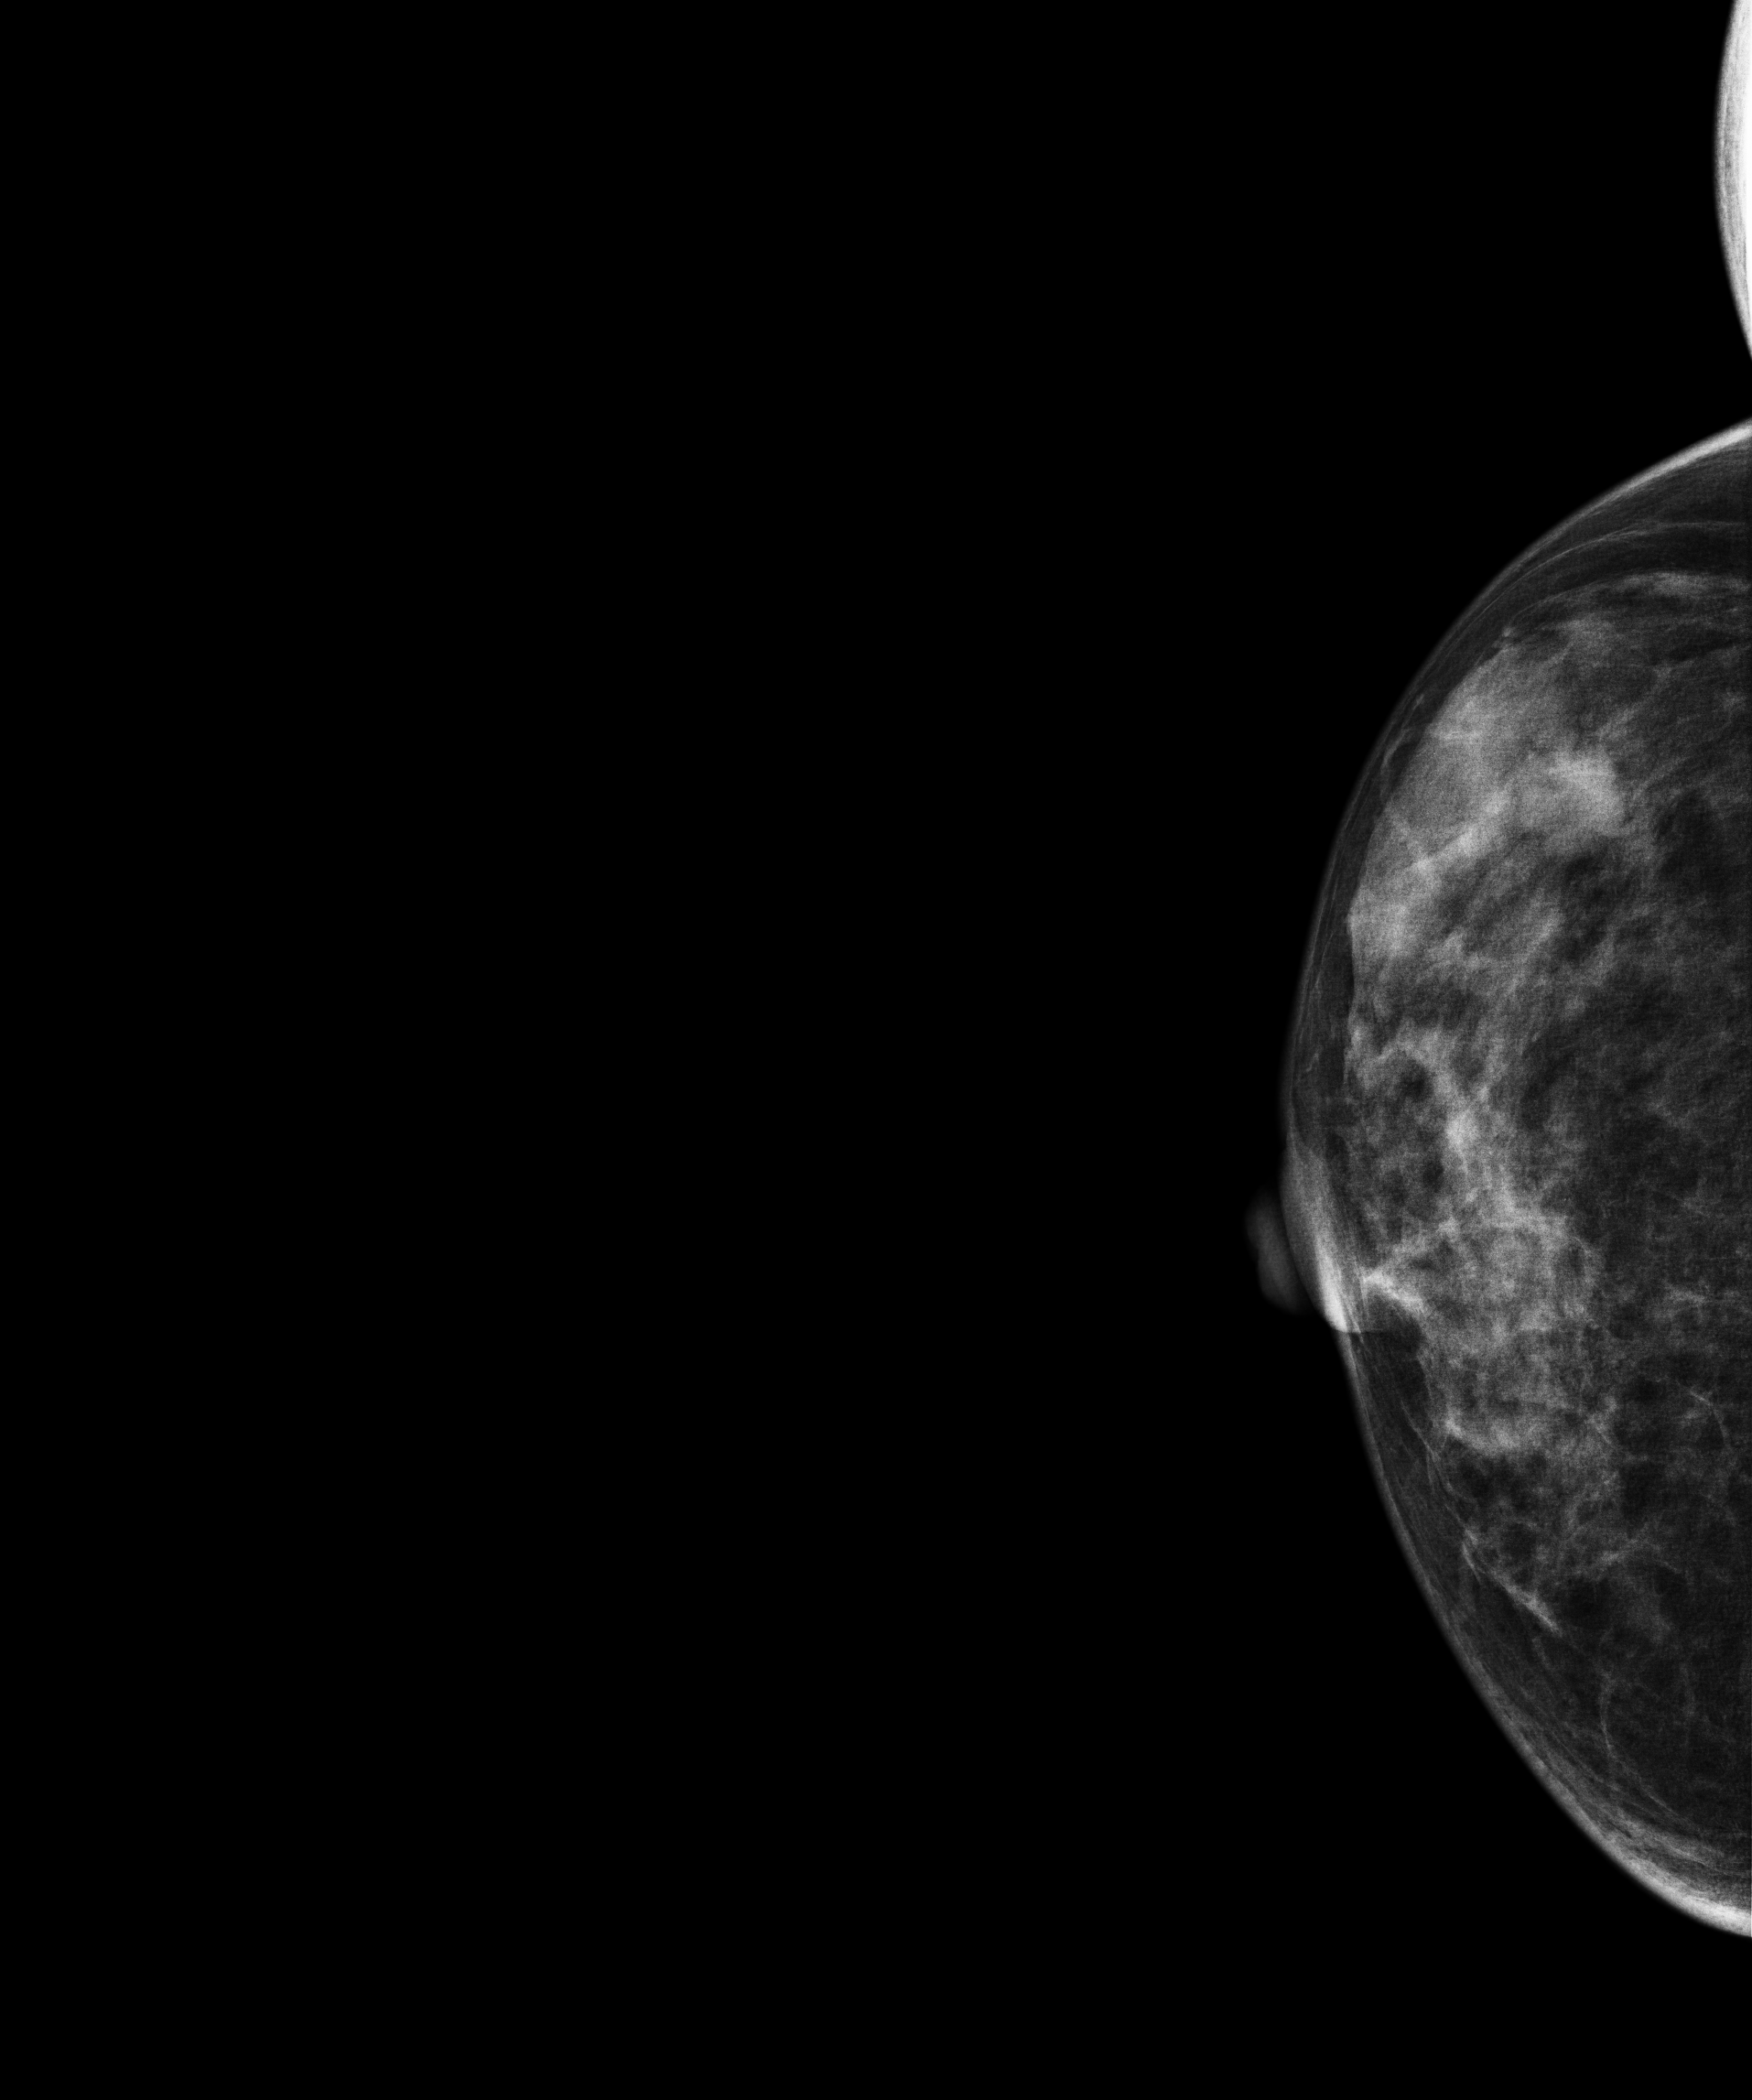
Mammogram — right cranio-caudal. 43 y/o patient.
This breast has a mass, histologically confirmed malignant.